Mammogram — left medio-lateral oblique. 60-year-old patient.
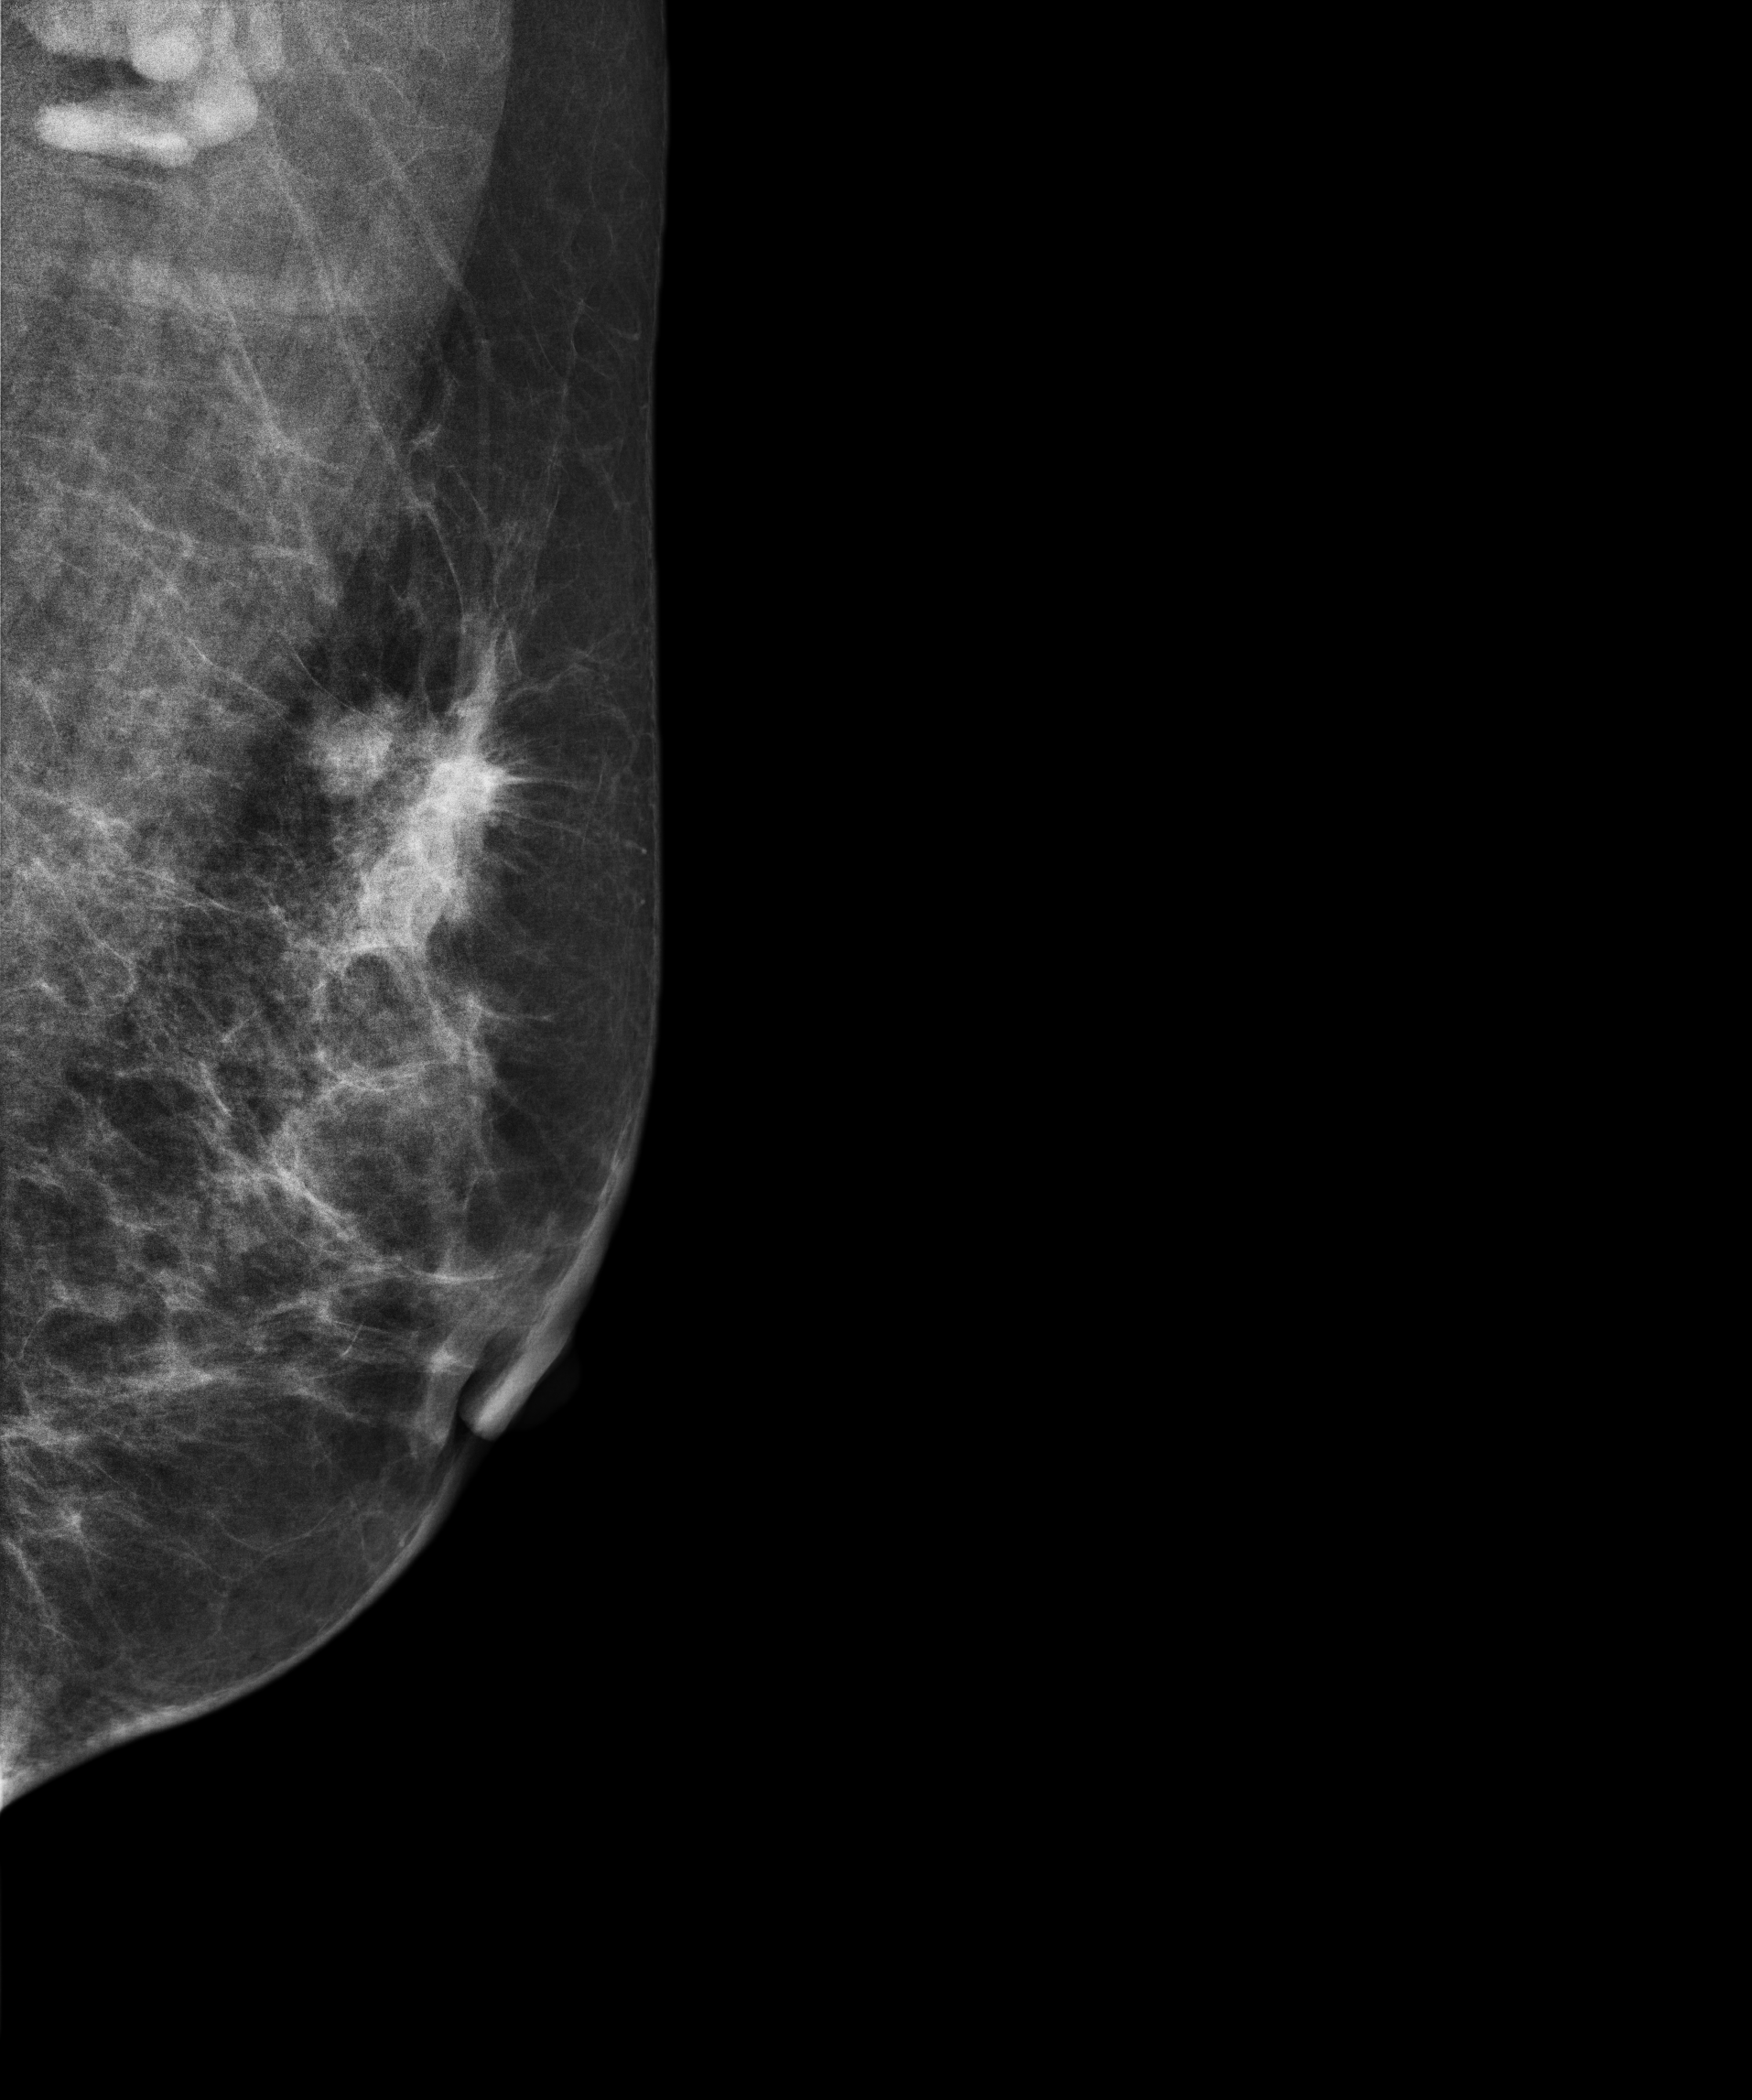
This breast has a mass, pathology-confirmed malignant. Molecular subtype: luminal B.